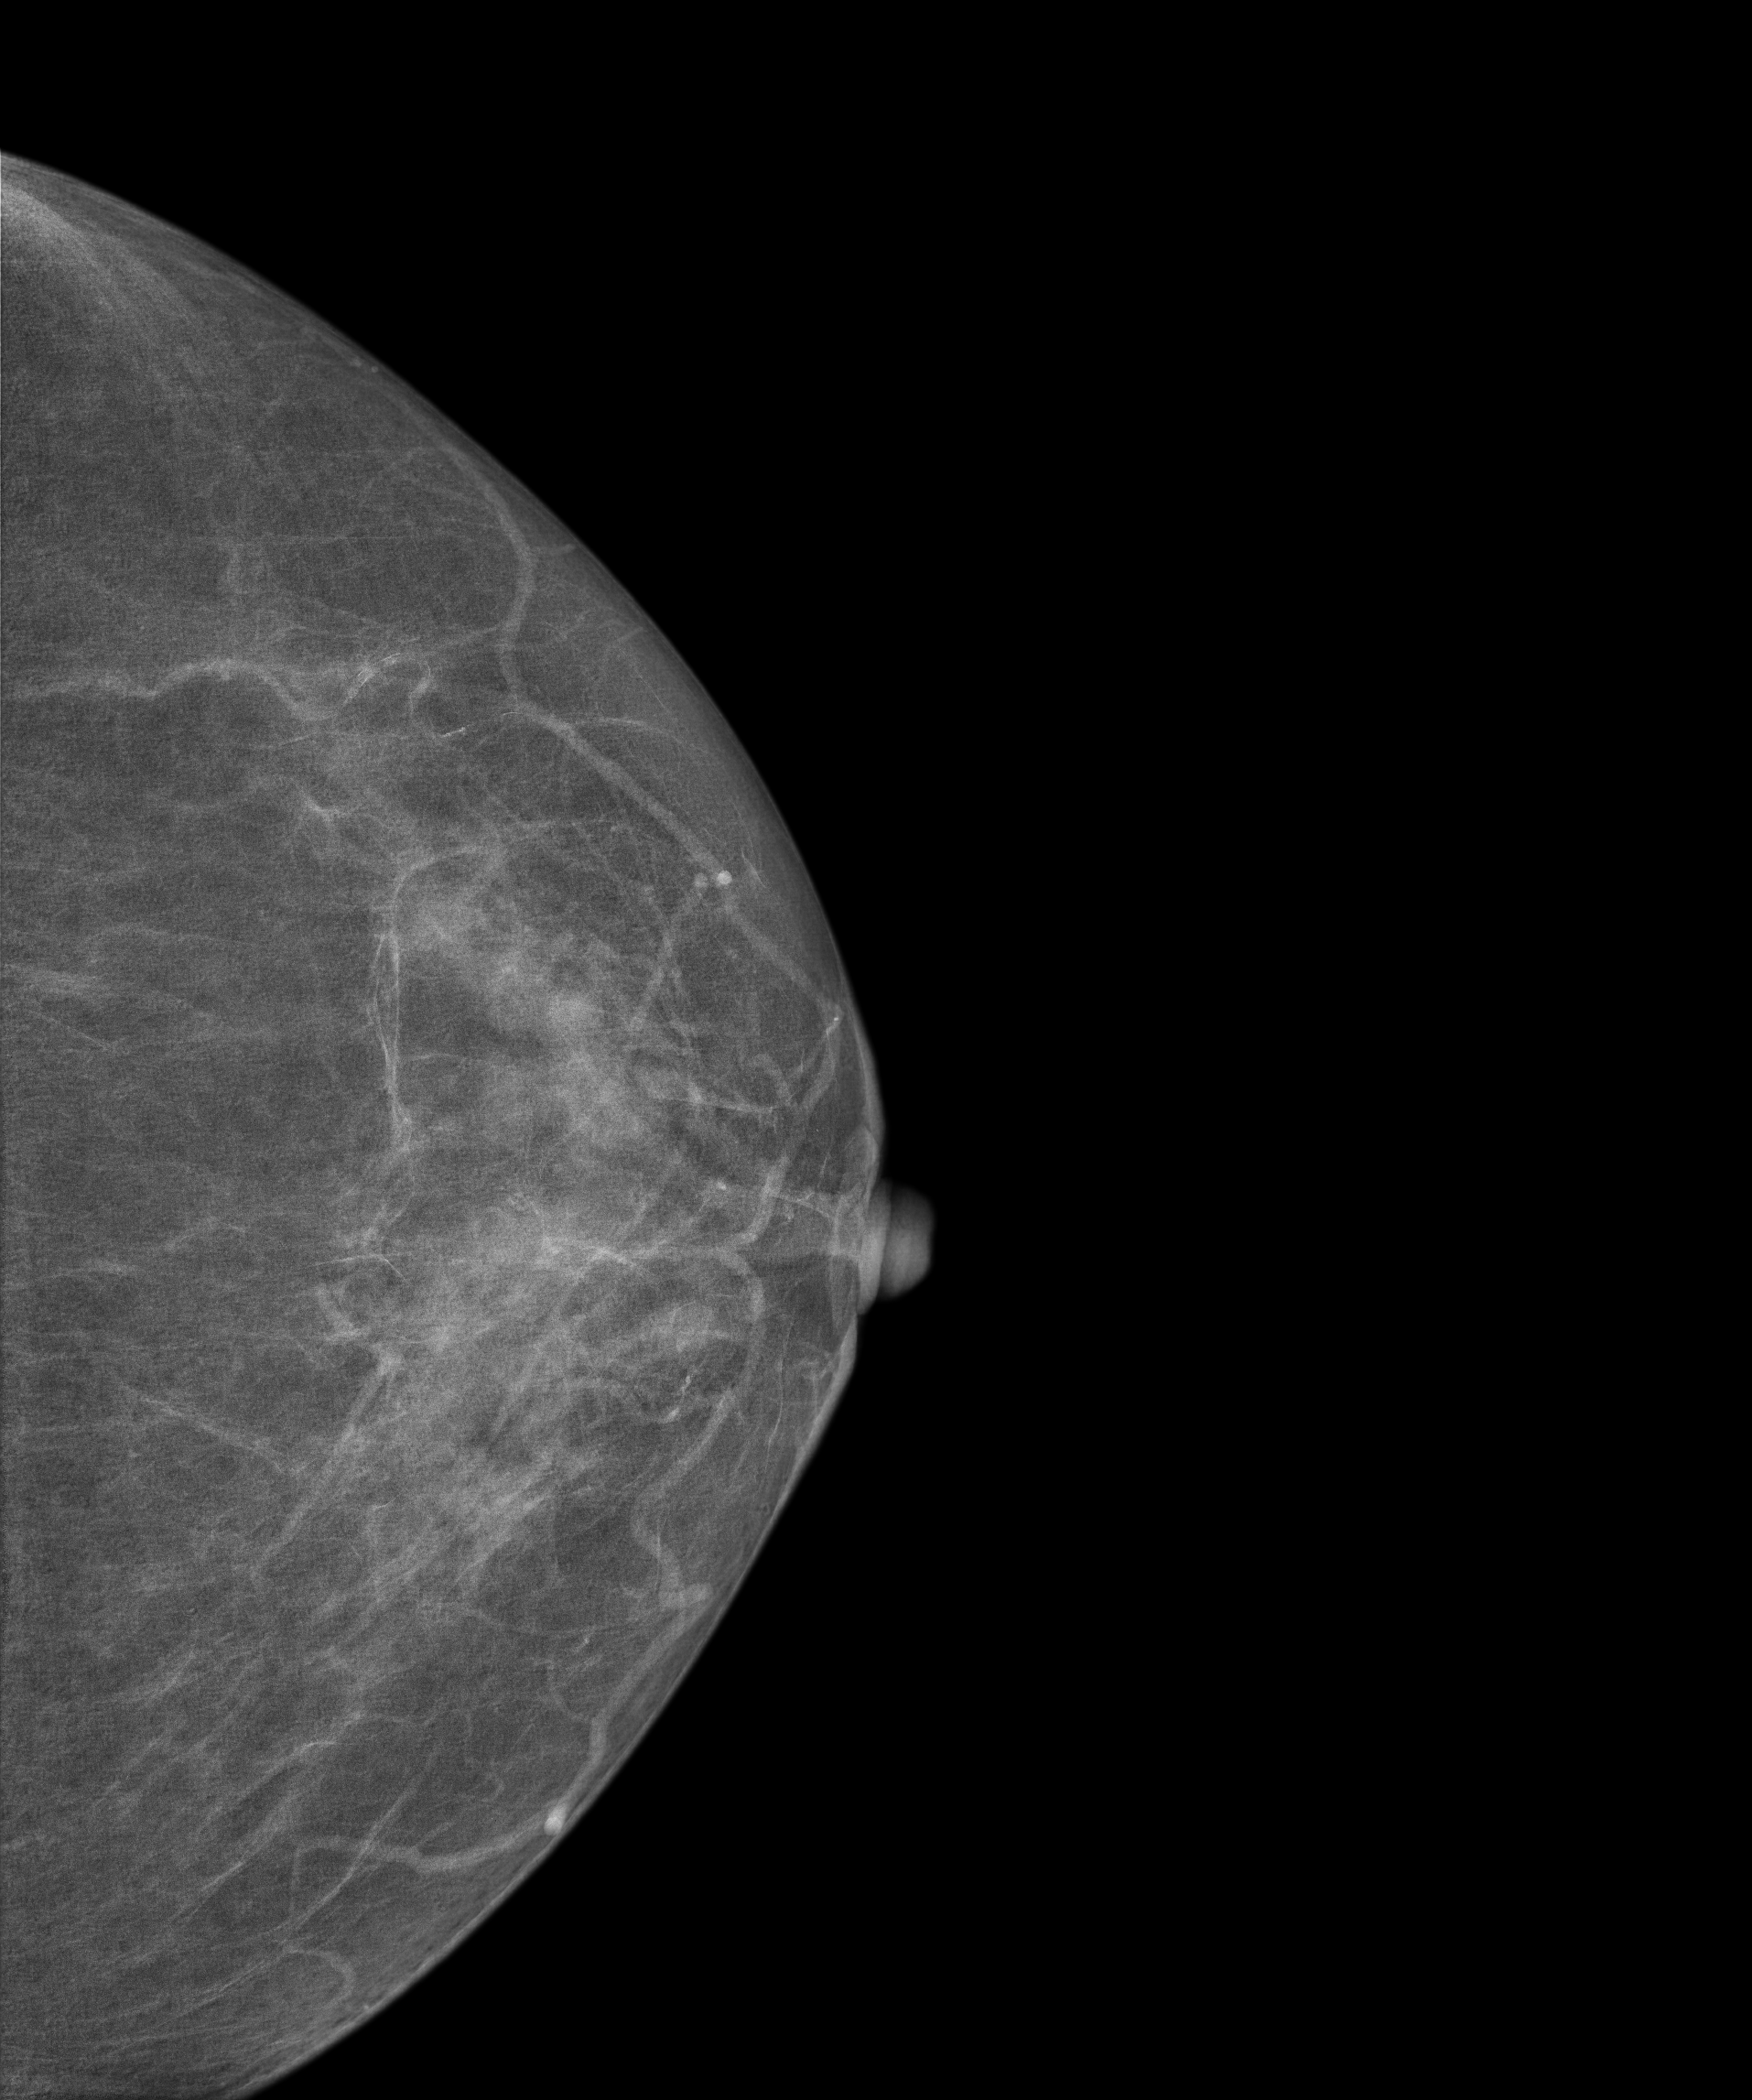
Cranio-caudal mammogram of the left breast. 85 y/o patient.
Contralateral breast — no documented abnormality on this side.